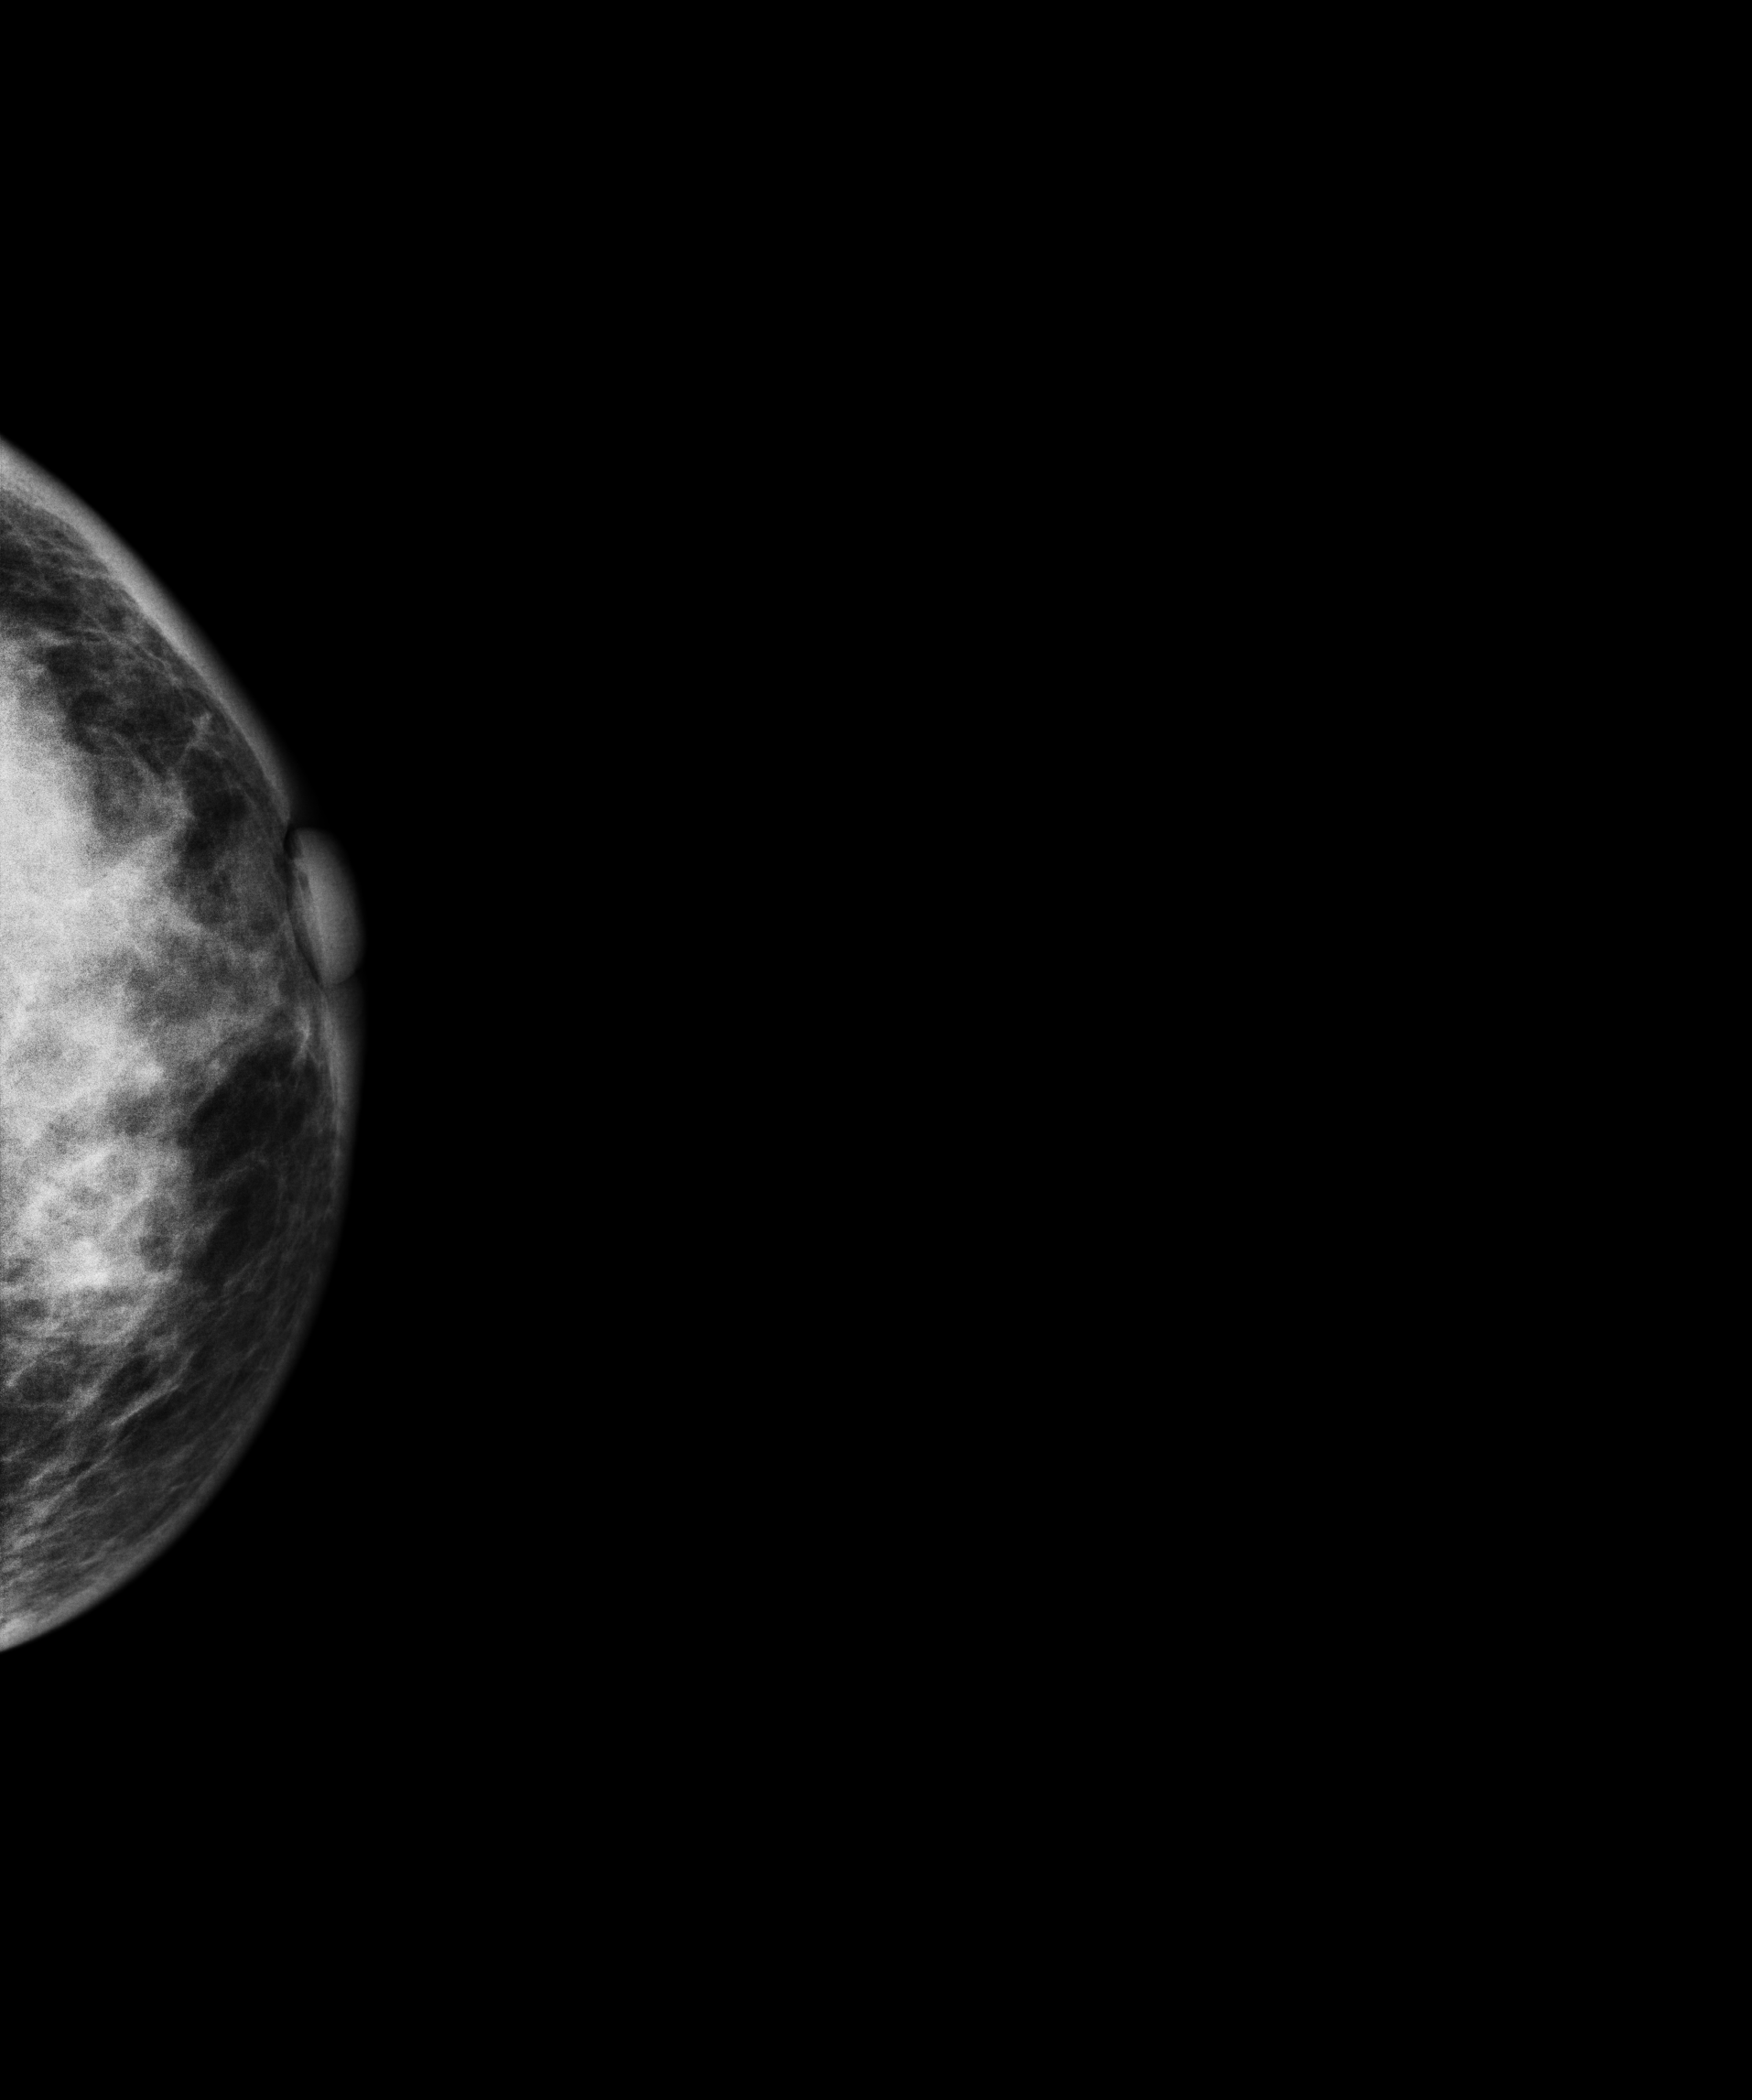
Mammogram, left breast, CC view. Patient age 61.
This breast has a mass, biopsy-confirmed malignant. Molecular subtype: HER2-enriched.